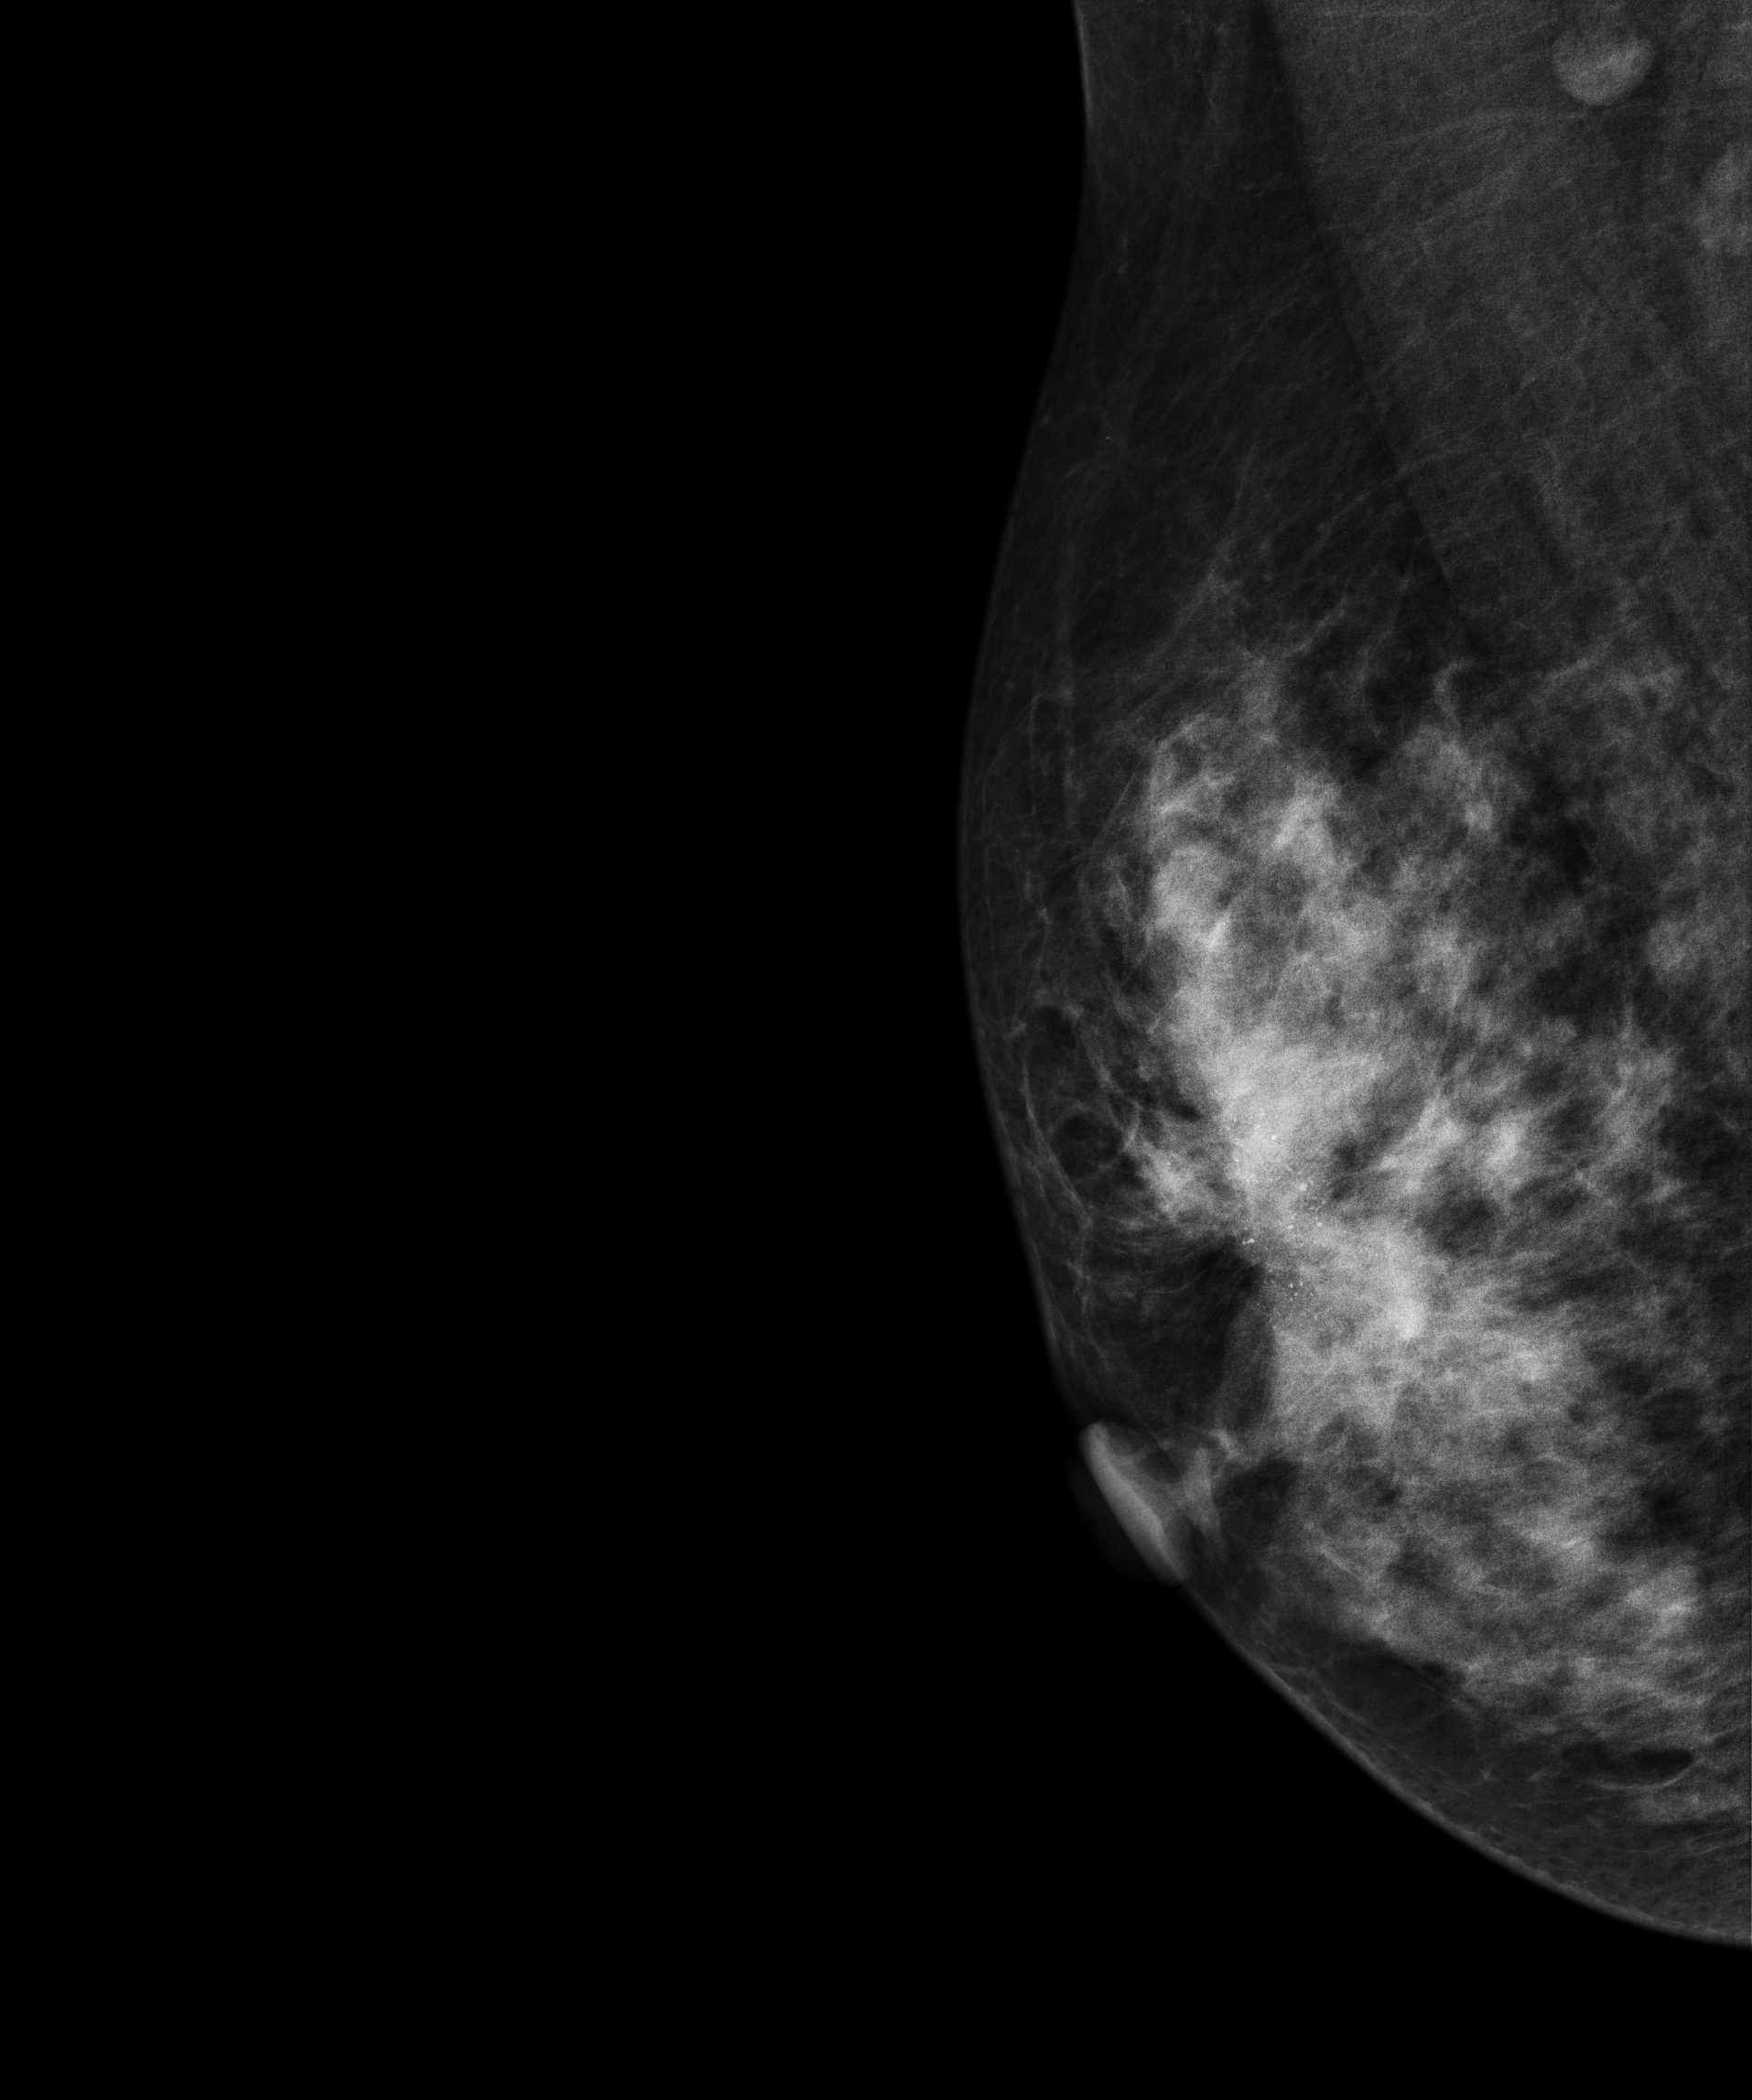
Right-breast mammogram, MLO. 29 y/o patient.
This breast has a mass and calcifications, biopsy-confirmed malignant. Molecular subtype: HER2-enriched.